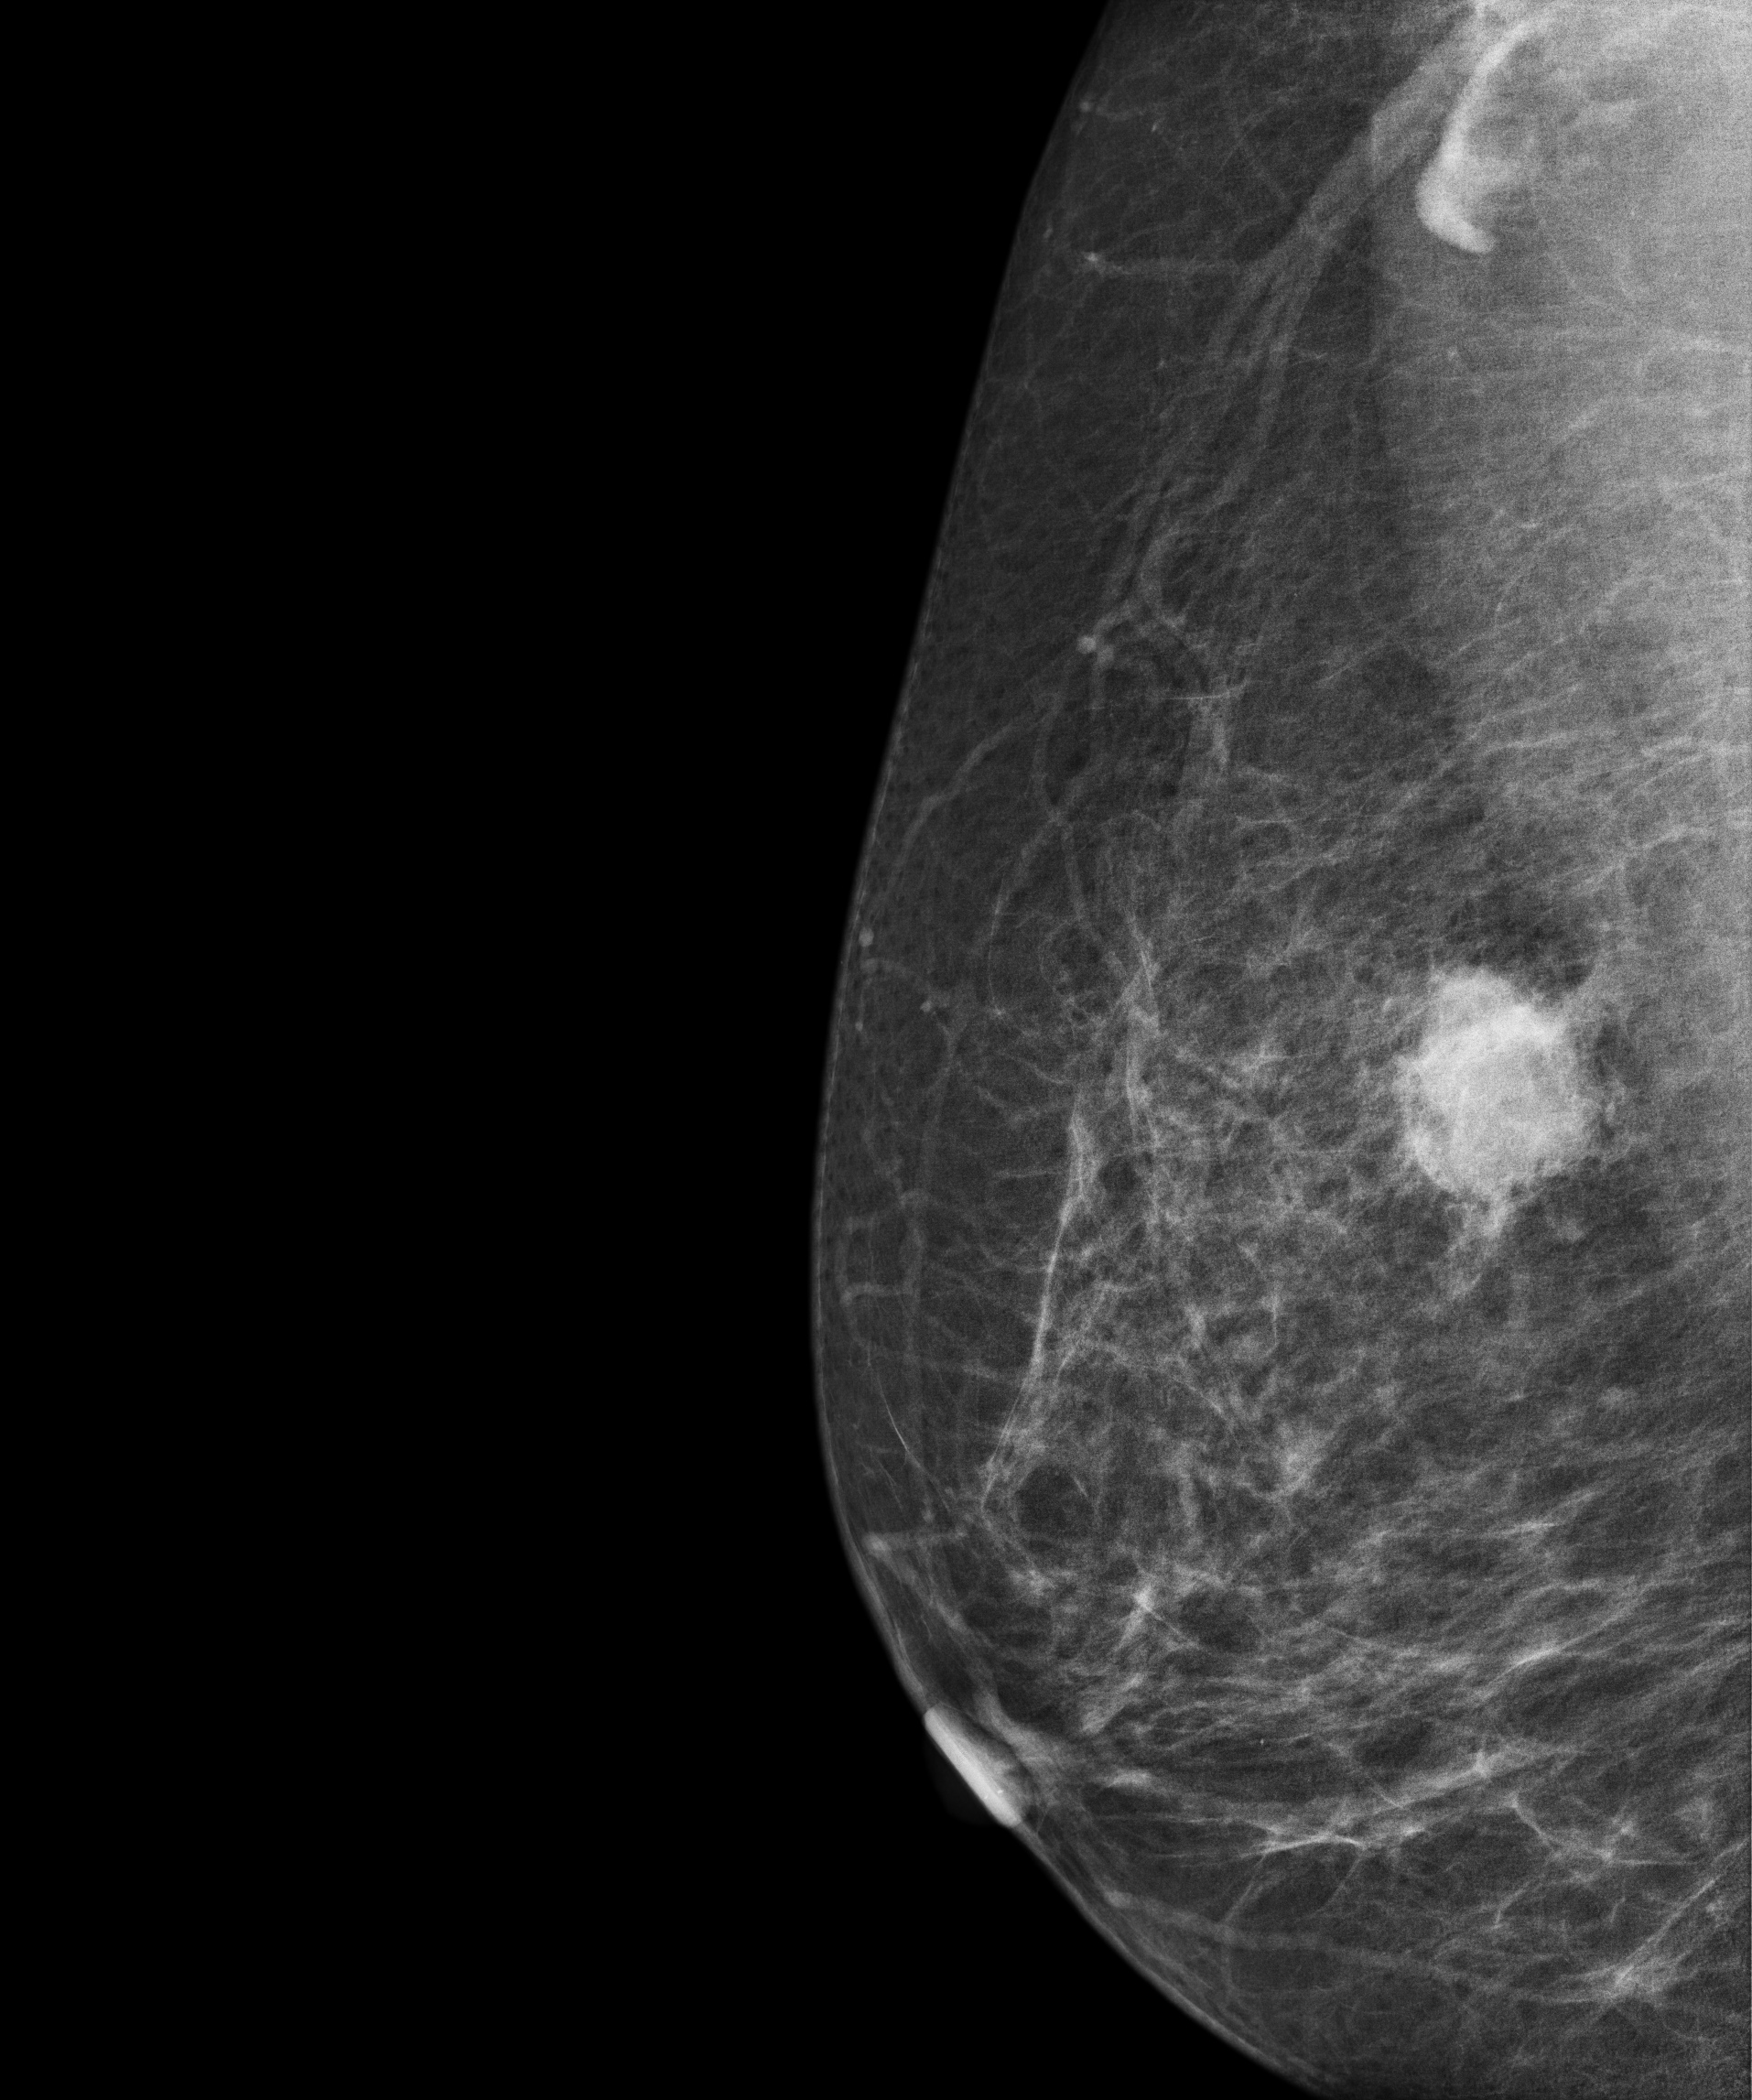
Mammogram — right MLO. Patient age 62.
This breast has a mass, histologically confirmed malignant.